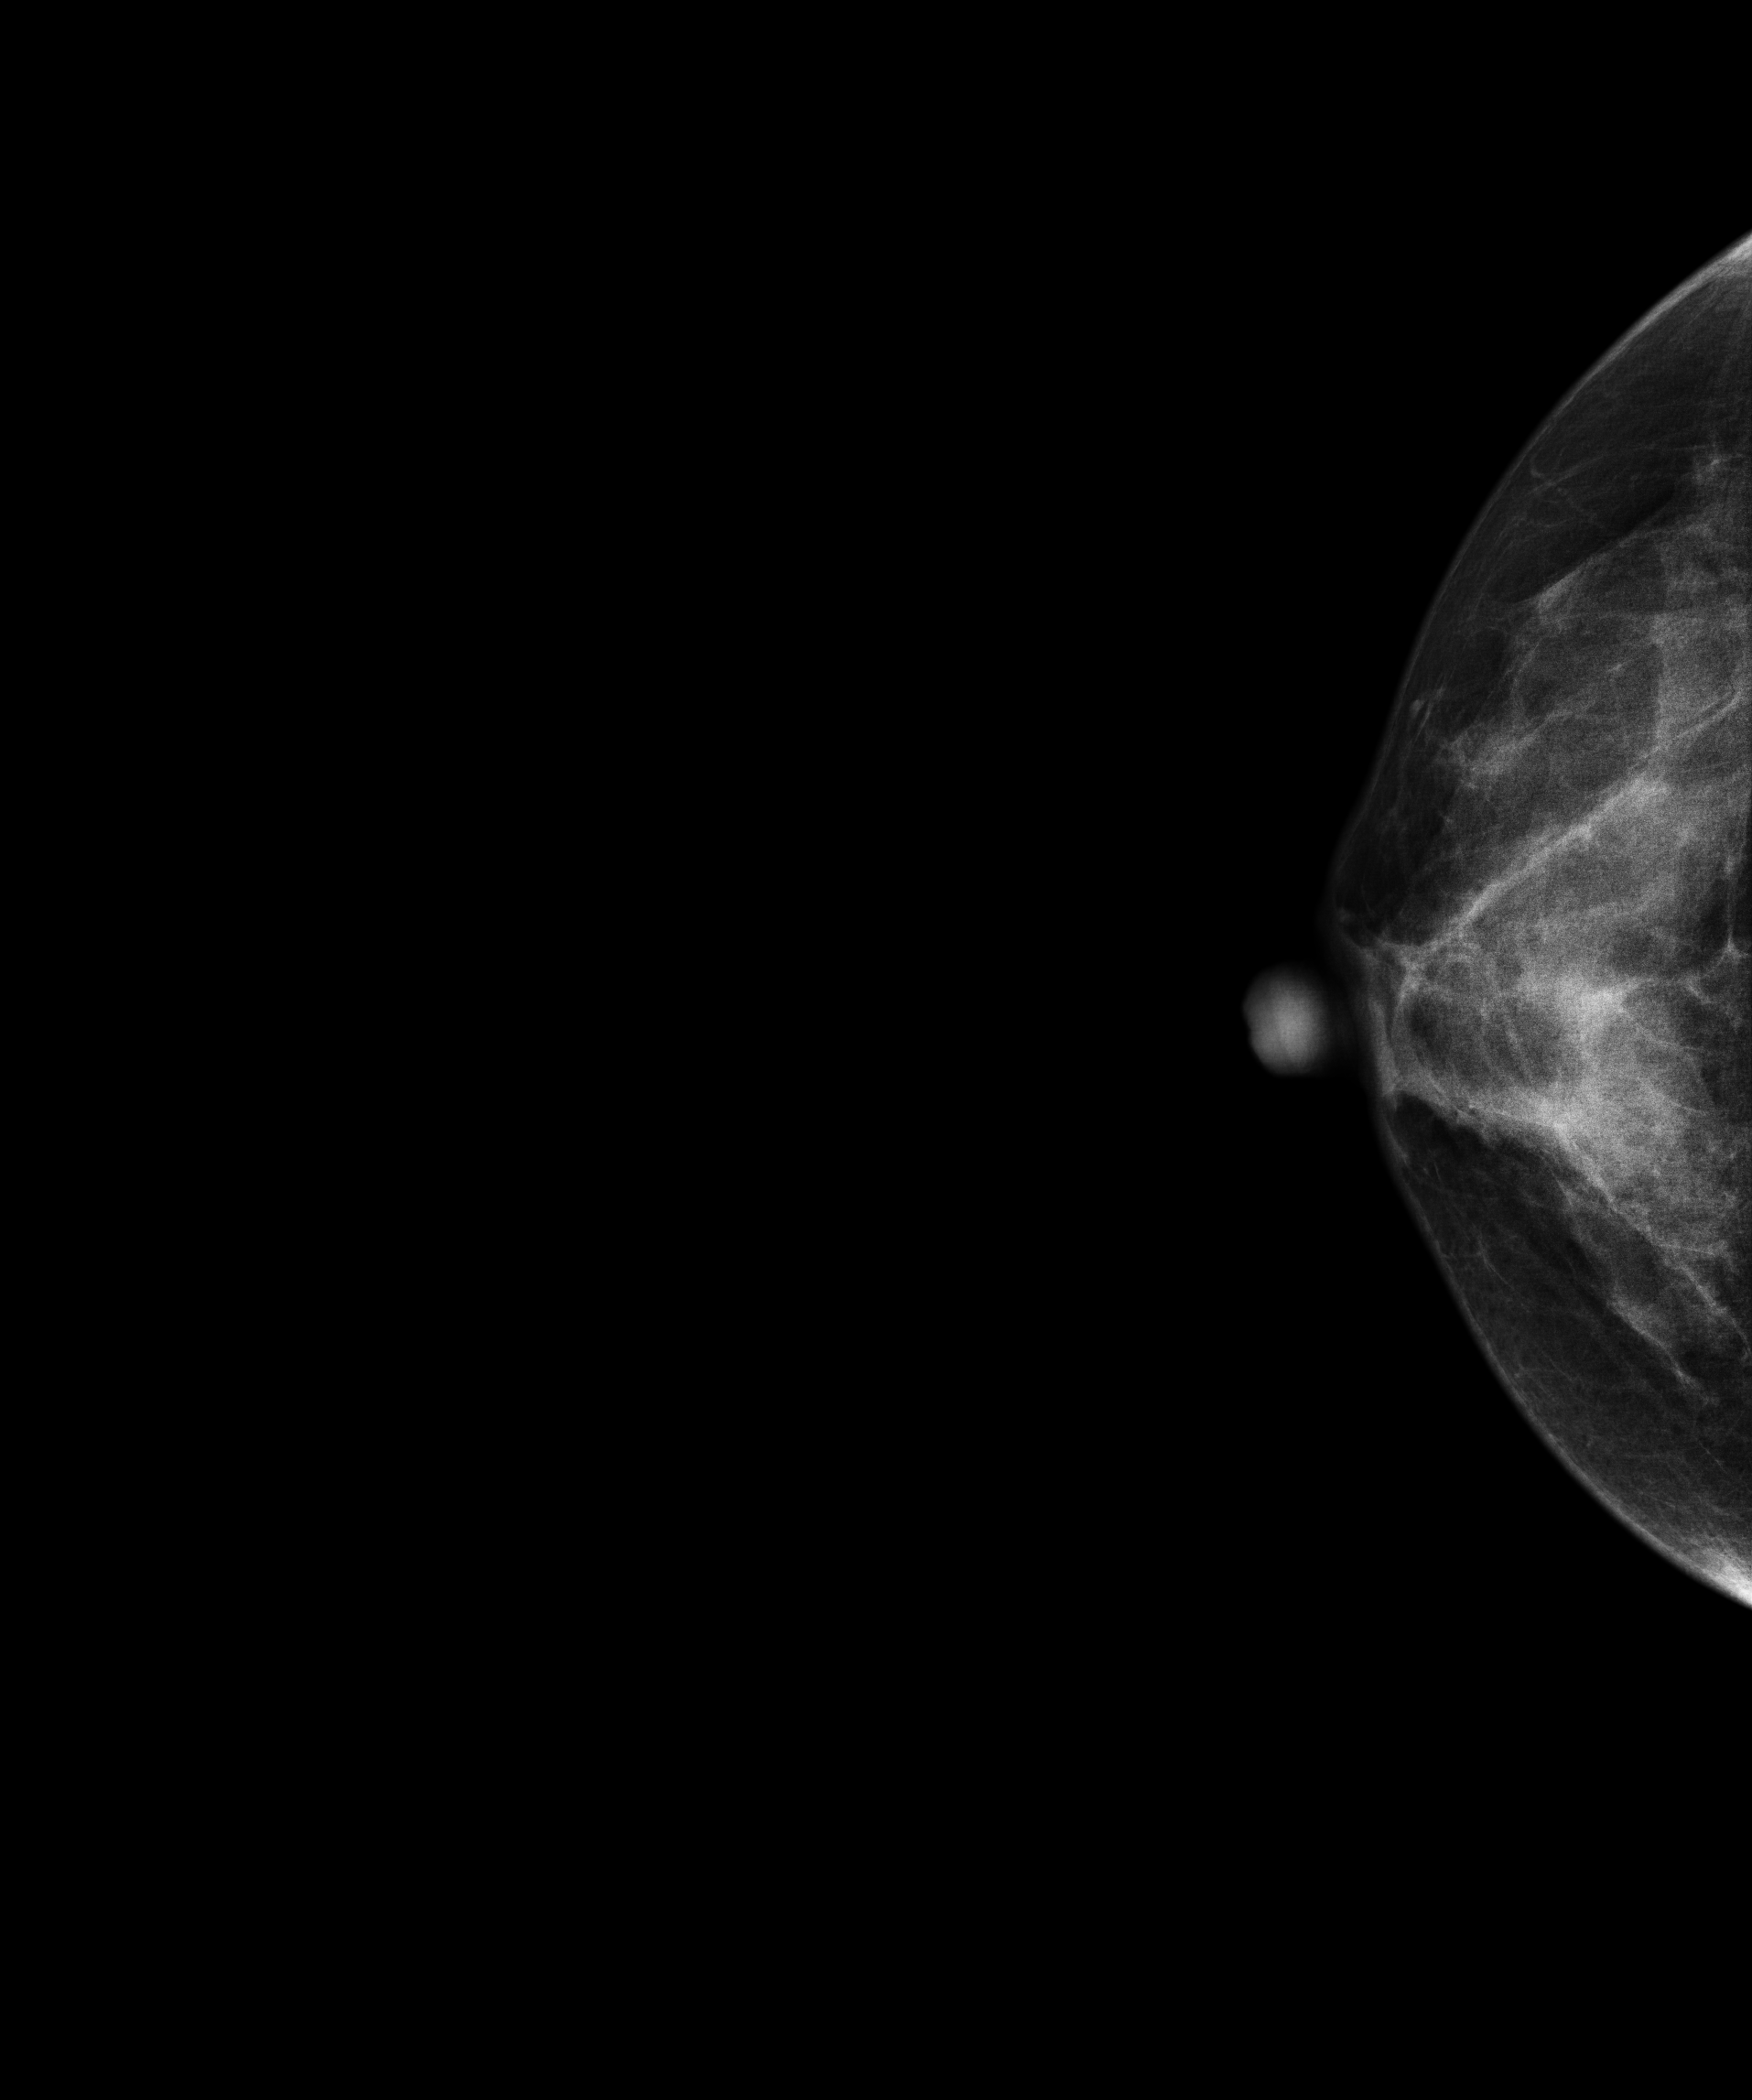
CC mammogram of the right breast. Patient age 46.
Contralateral breast — no documented abnormality on this side.